CC mammogram of the right breast. 50 y/o patient.
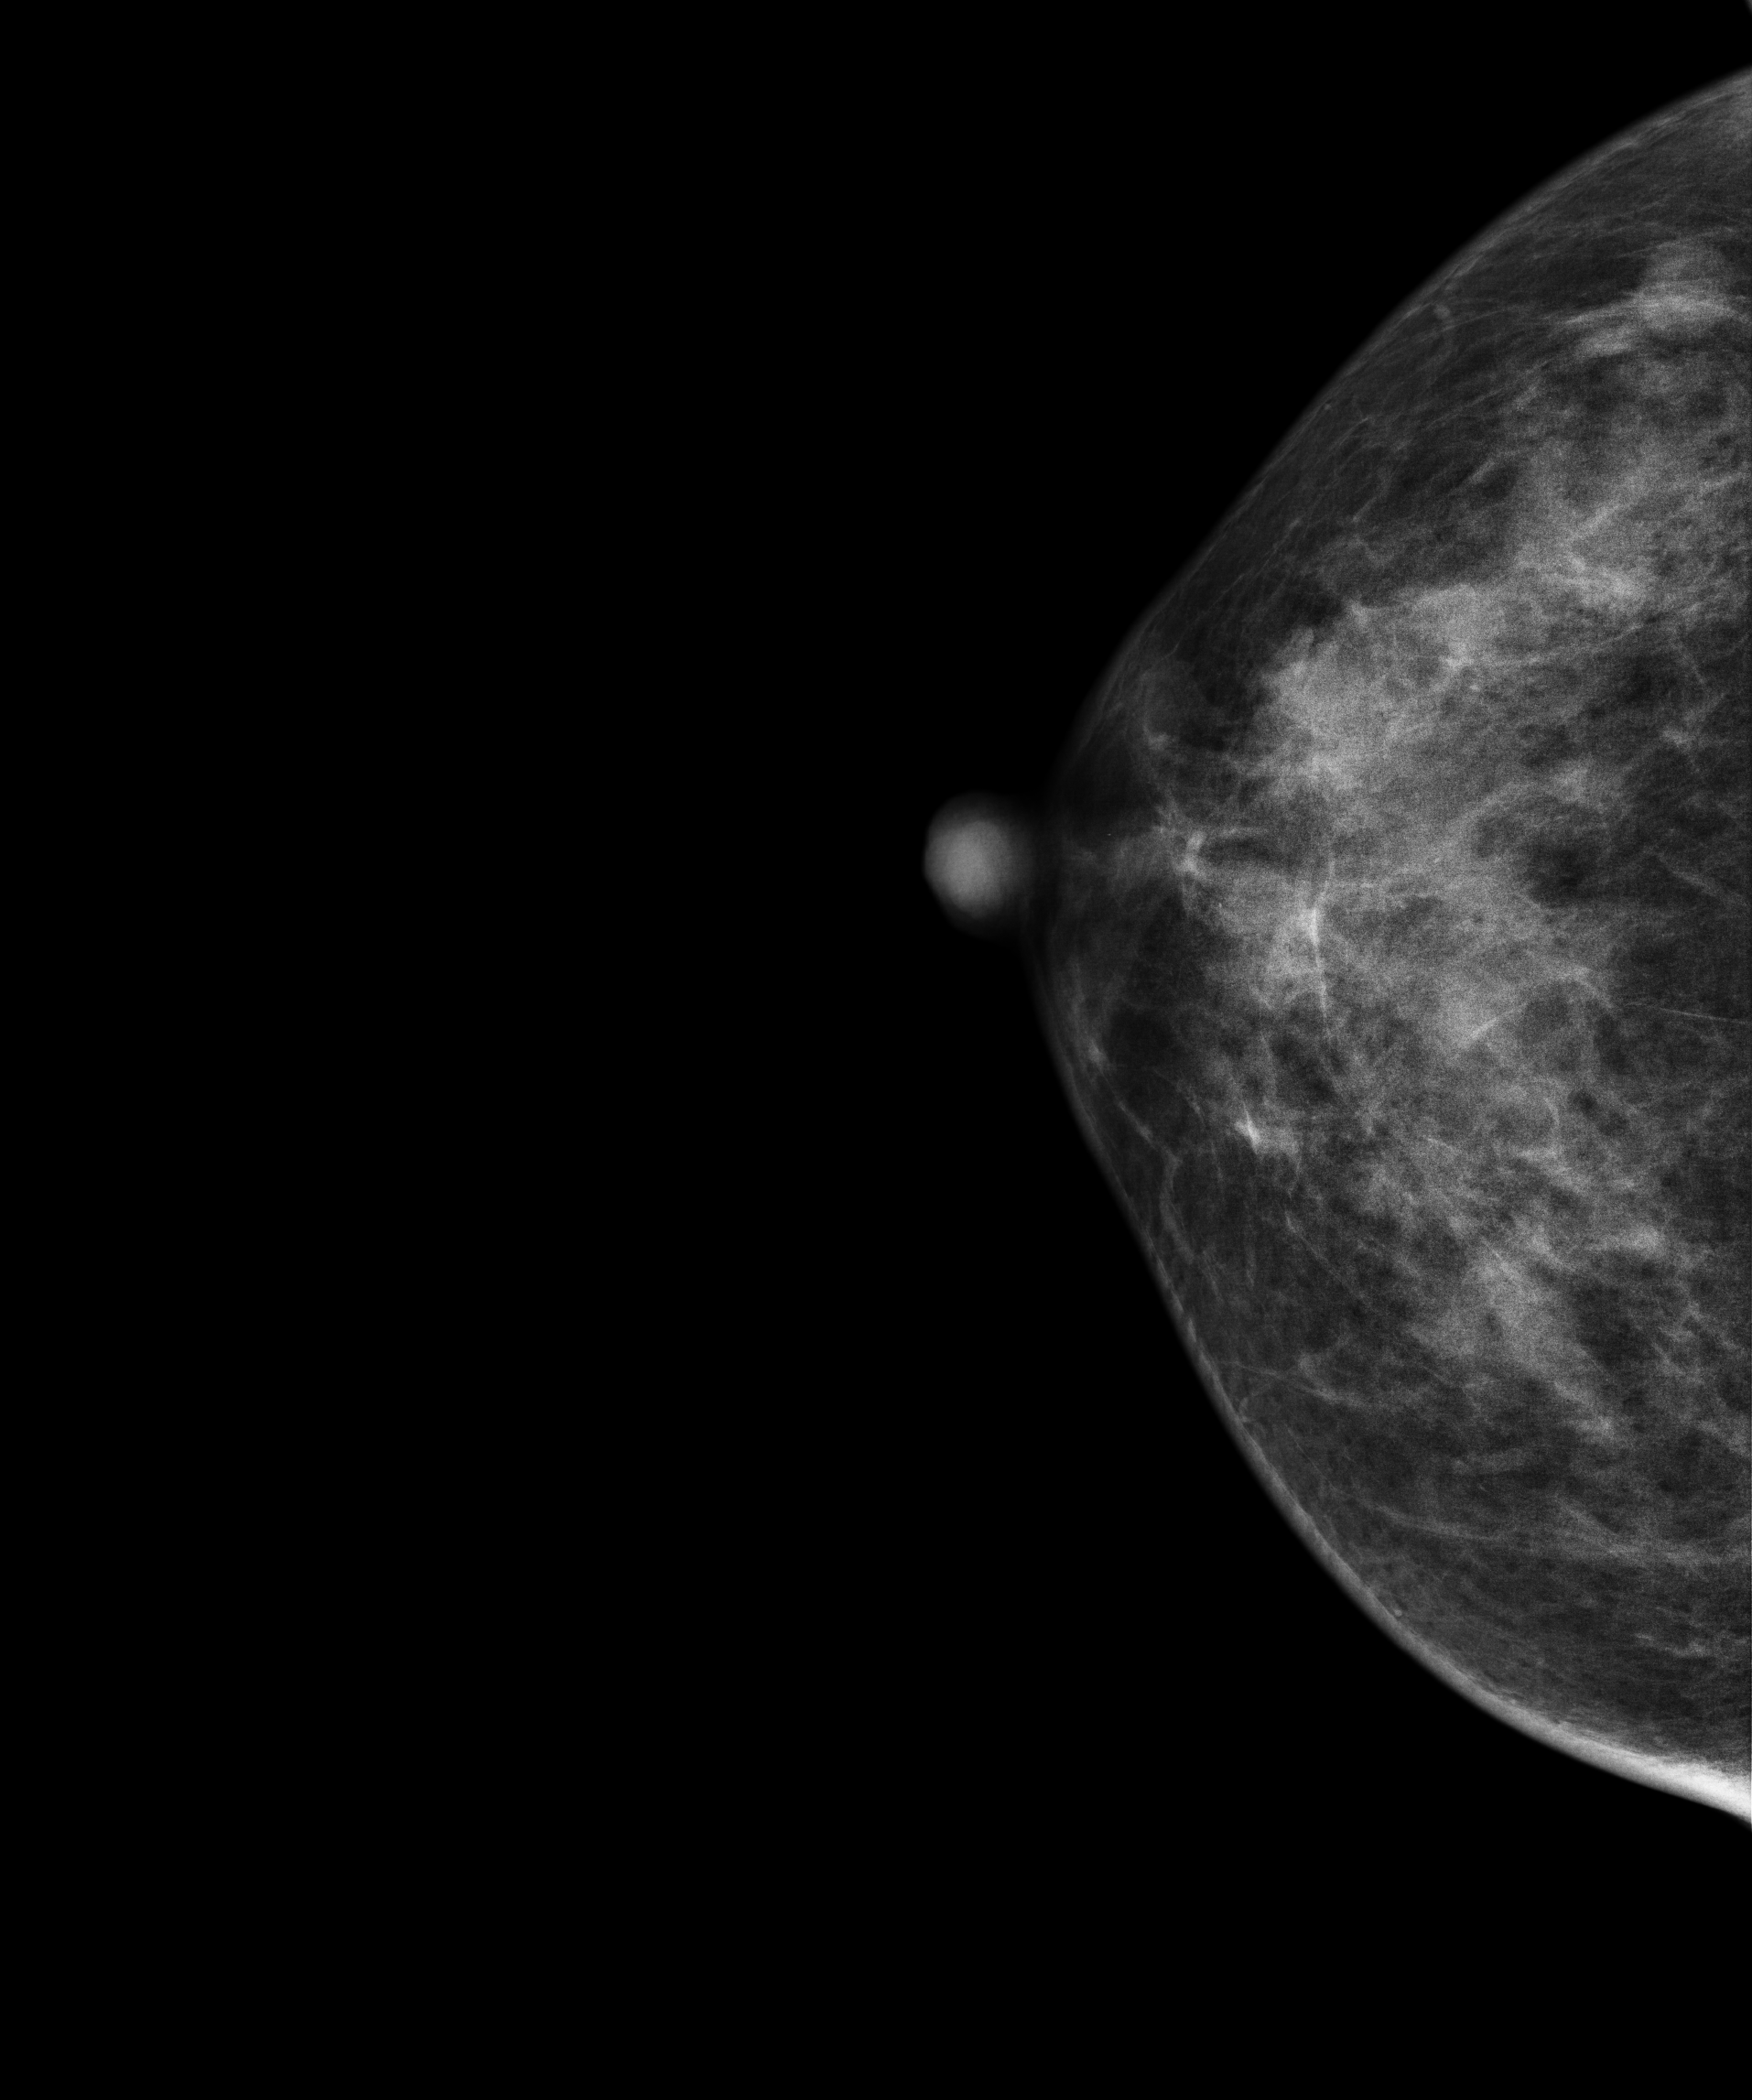
This breast has a mass, histologically confirmed malignant. Molecular subtype: luminal B.